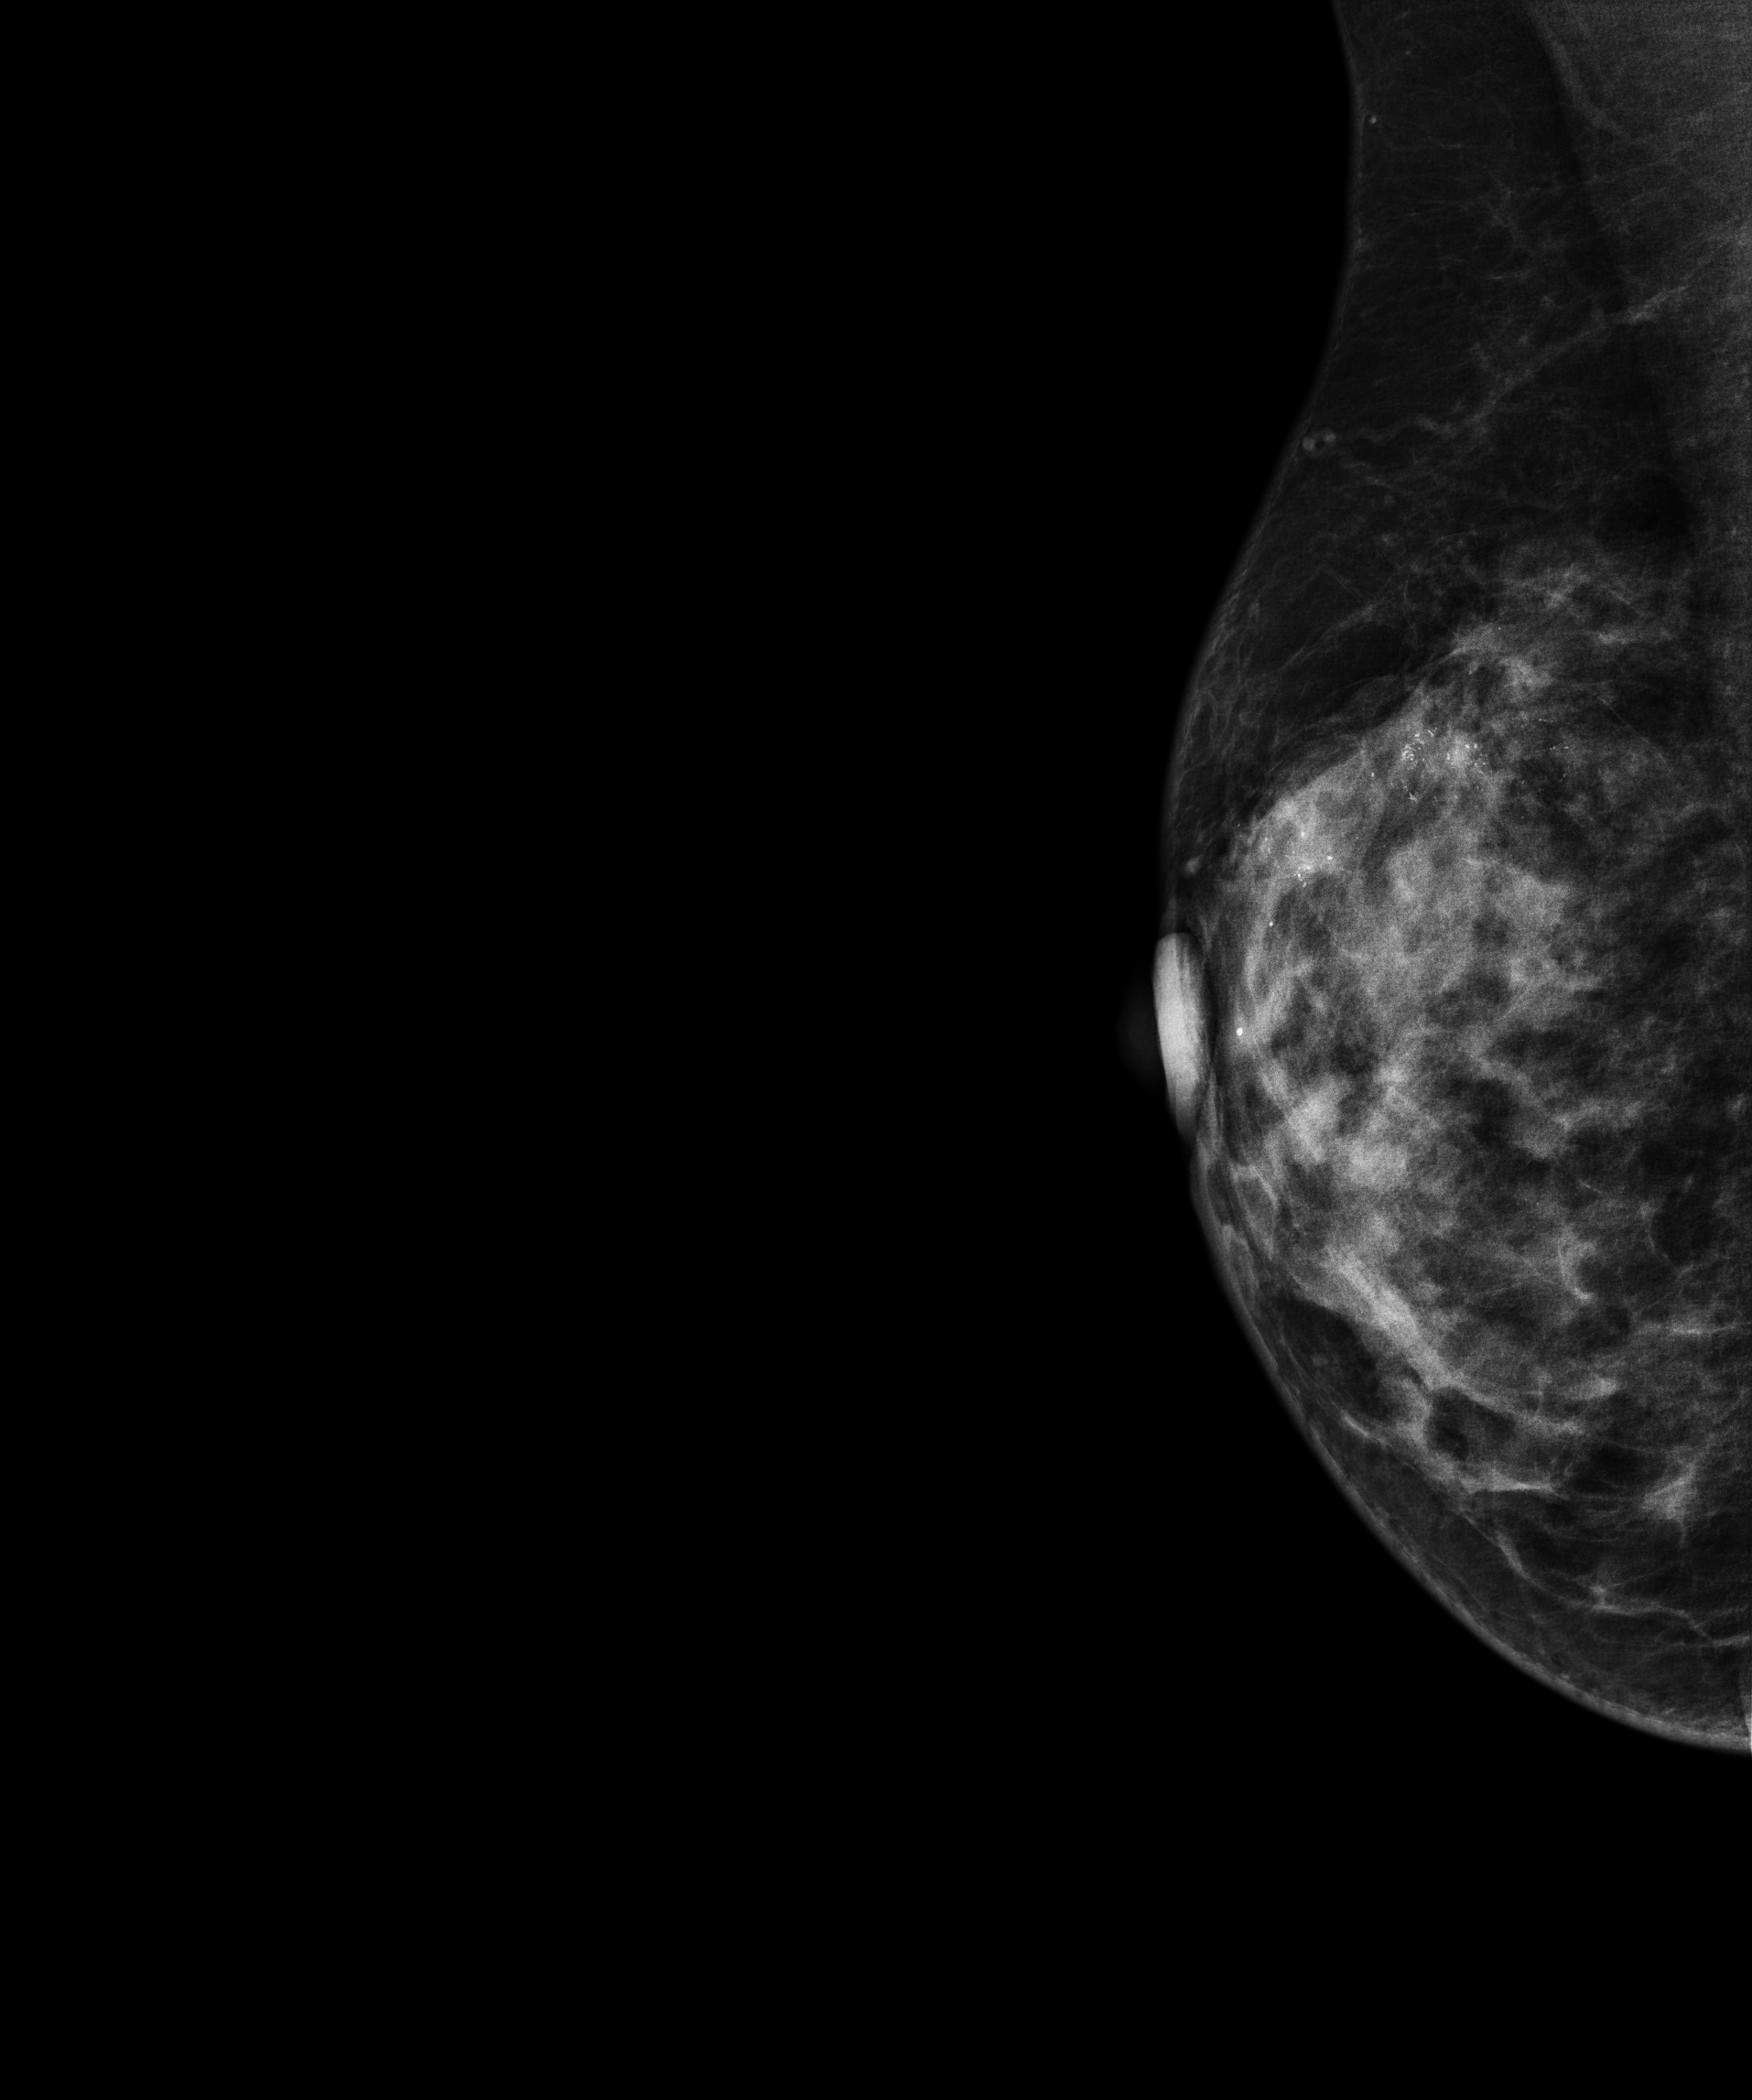
Medio-lateral oblique mammogram of the right breast. 50 y/o patient.
This breast has a mass and calcifications, histologically confirmed malignant. Molecular subtype: luminal B.